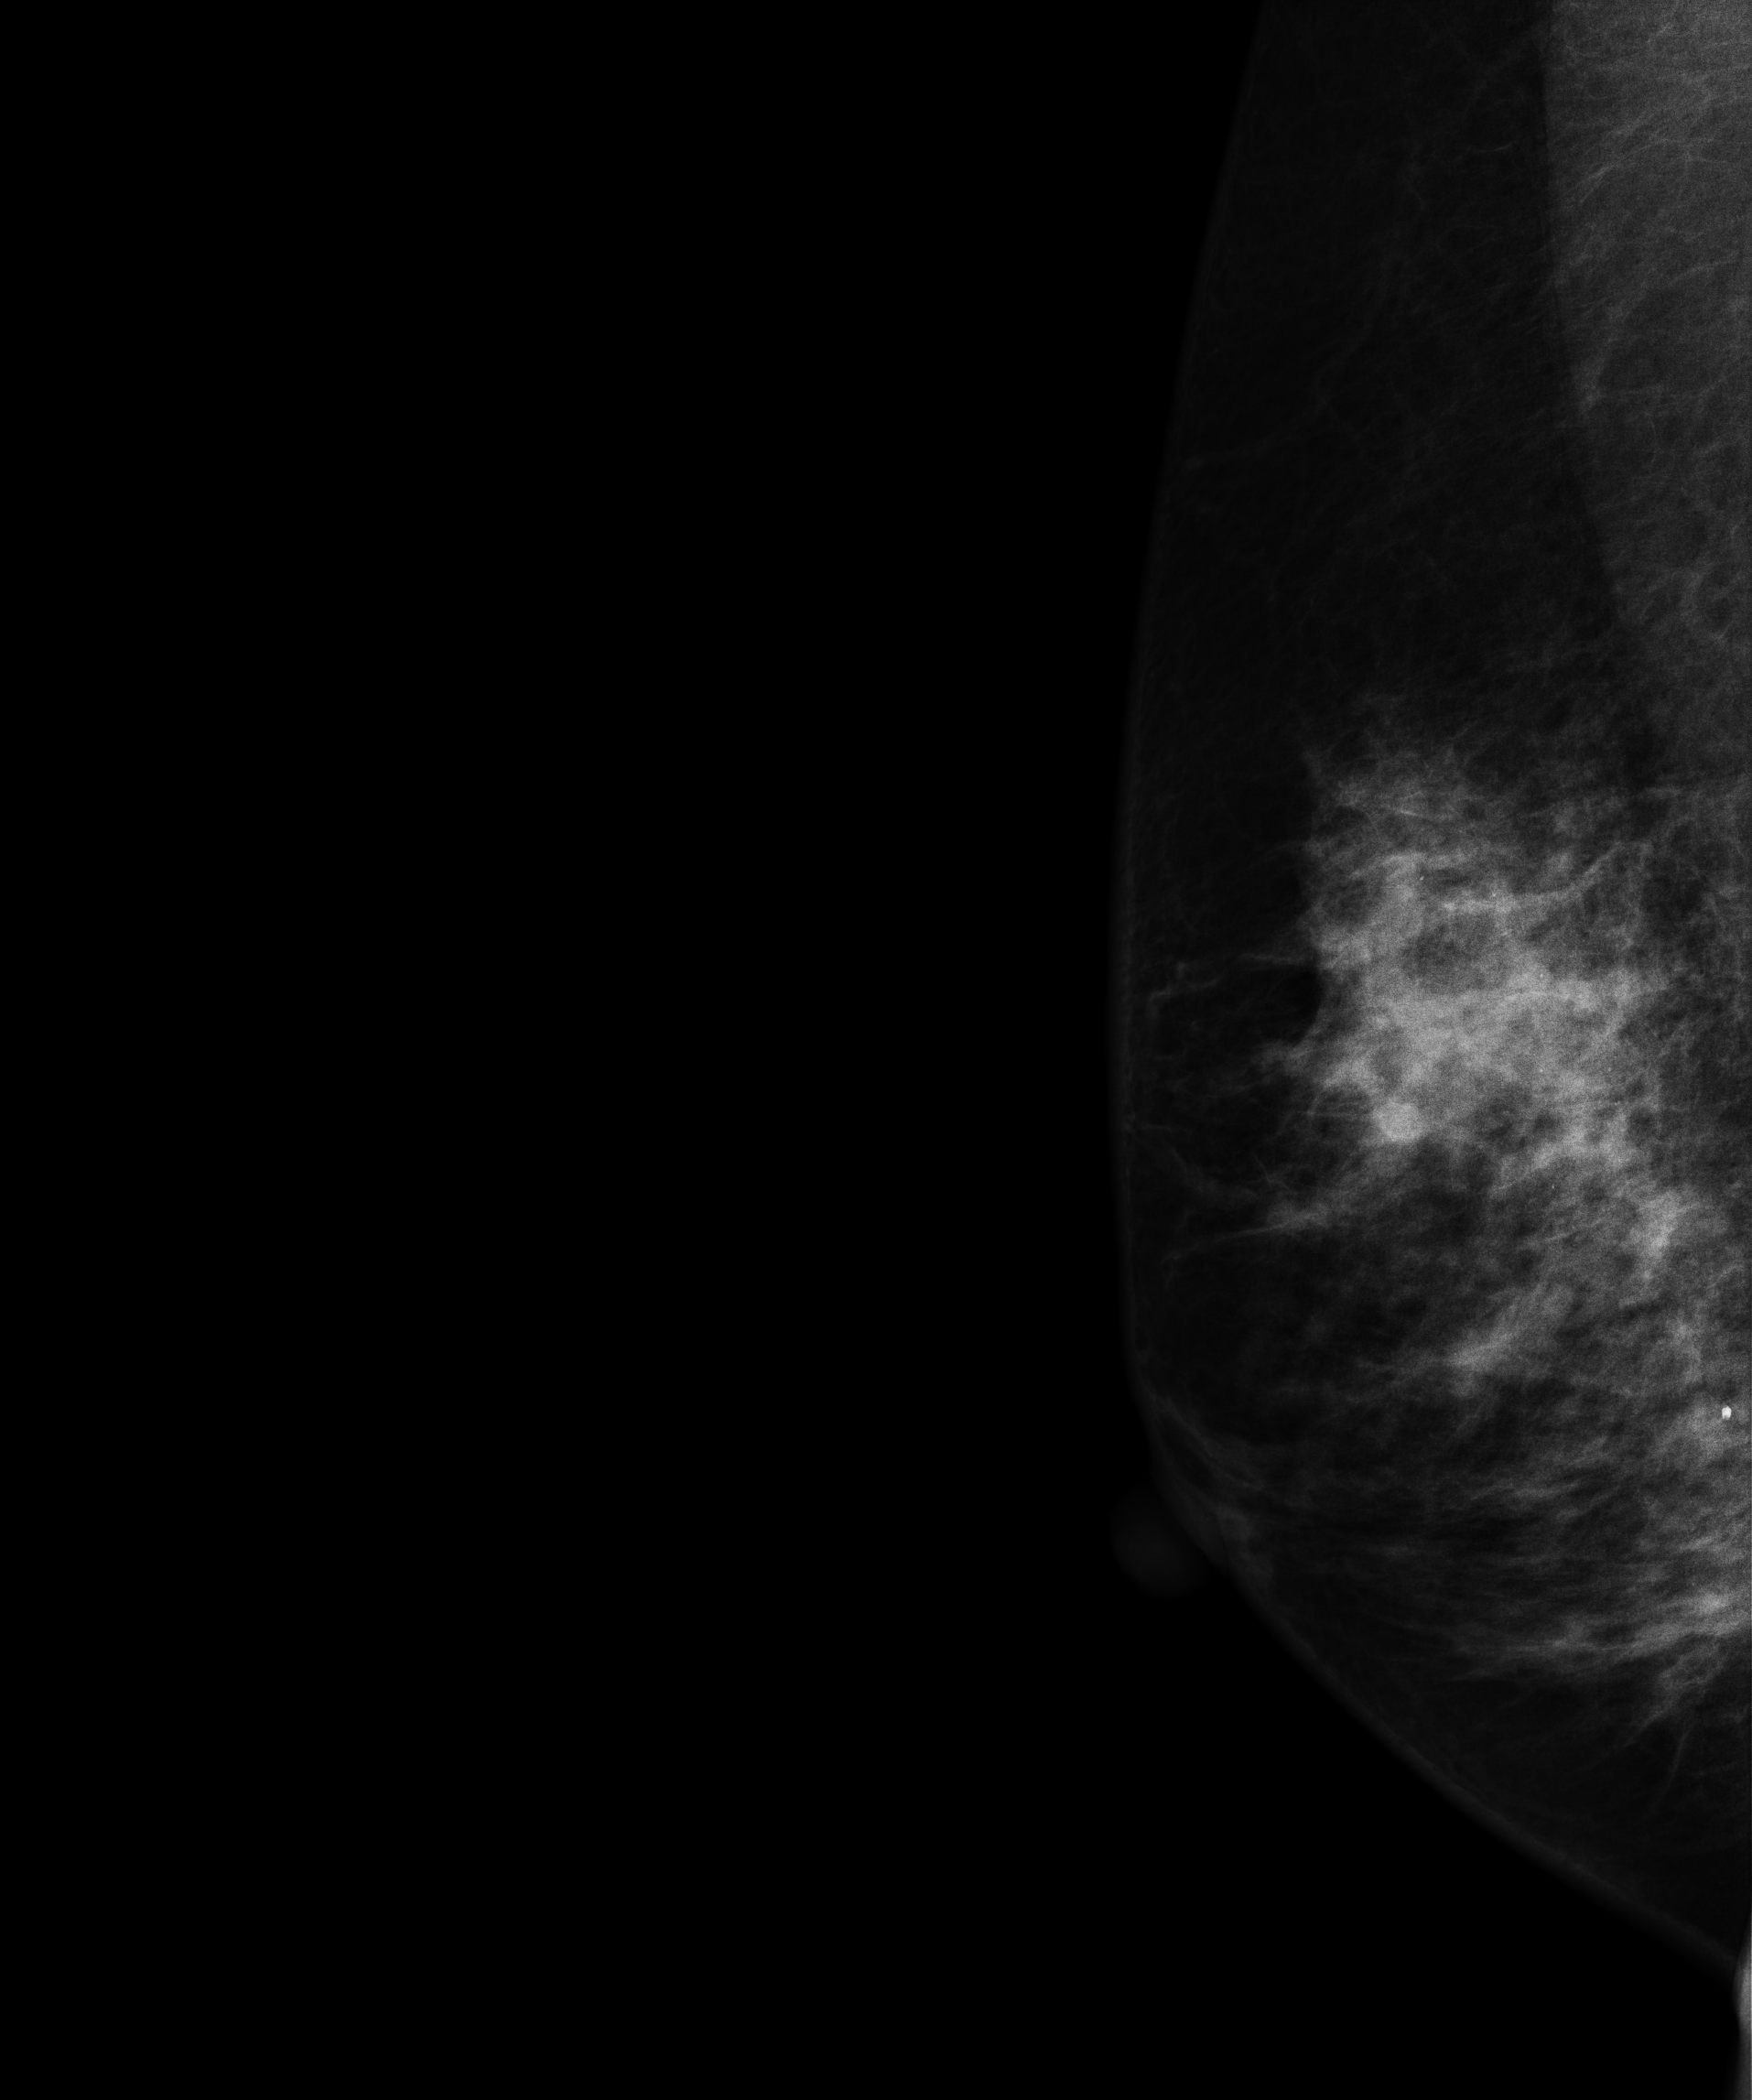
Digital mammography. Right breast, MLO projection. 48-year-old patient.
Contralateral breast — no documented abnormality on this side.